Mammogram — right medio-lateral oblique. Patient age 43.
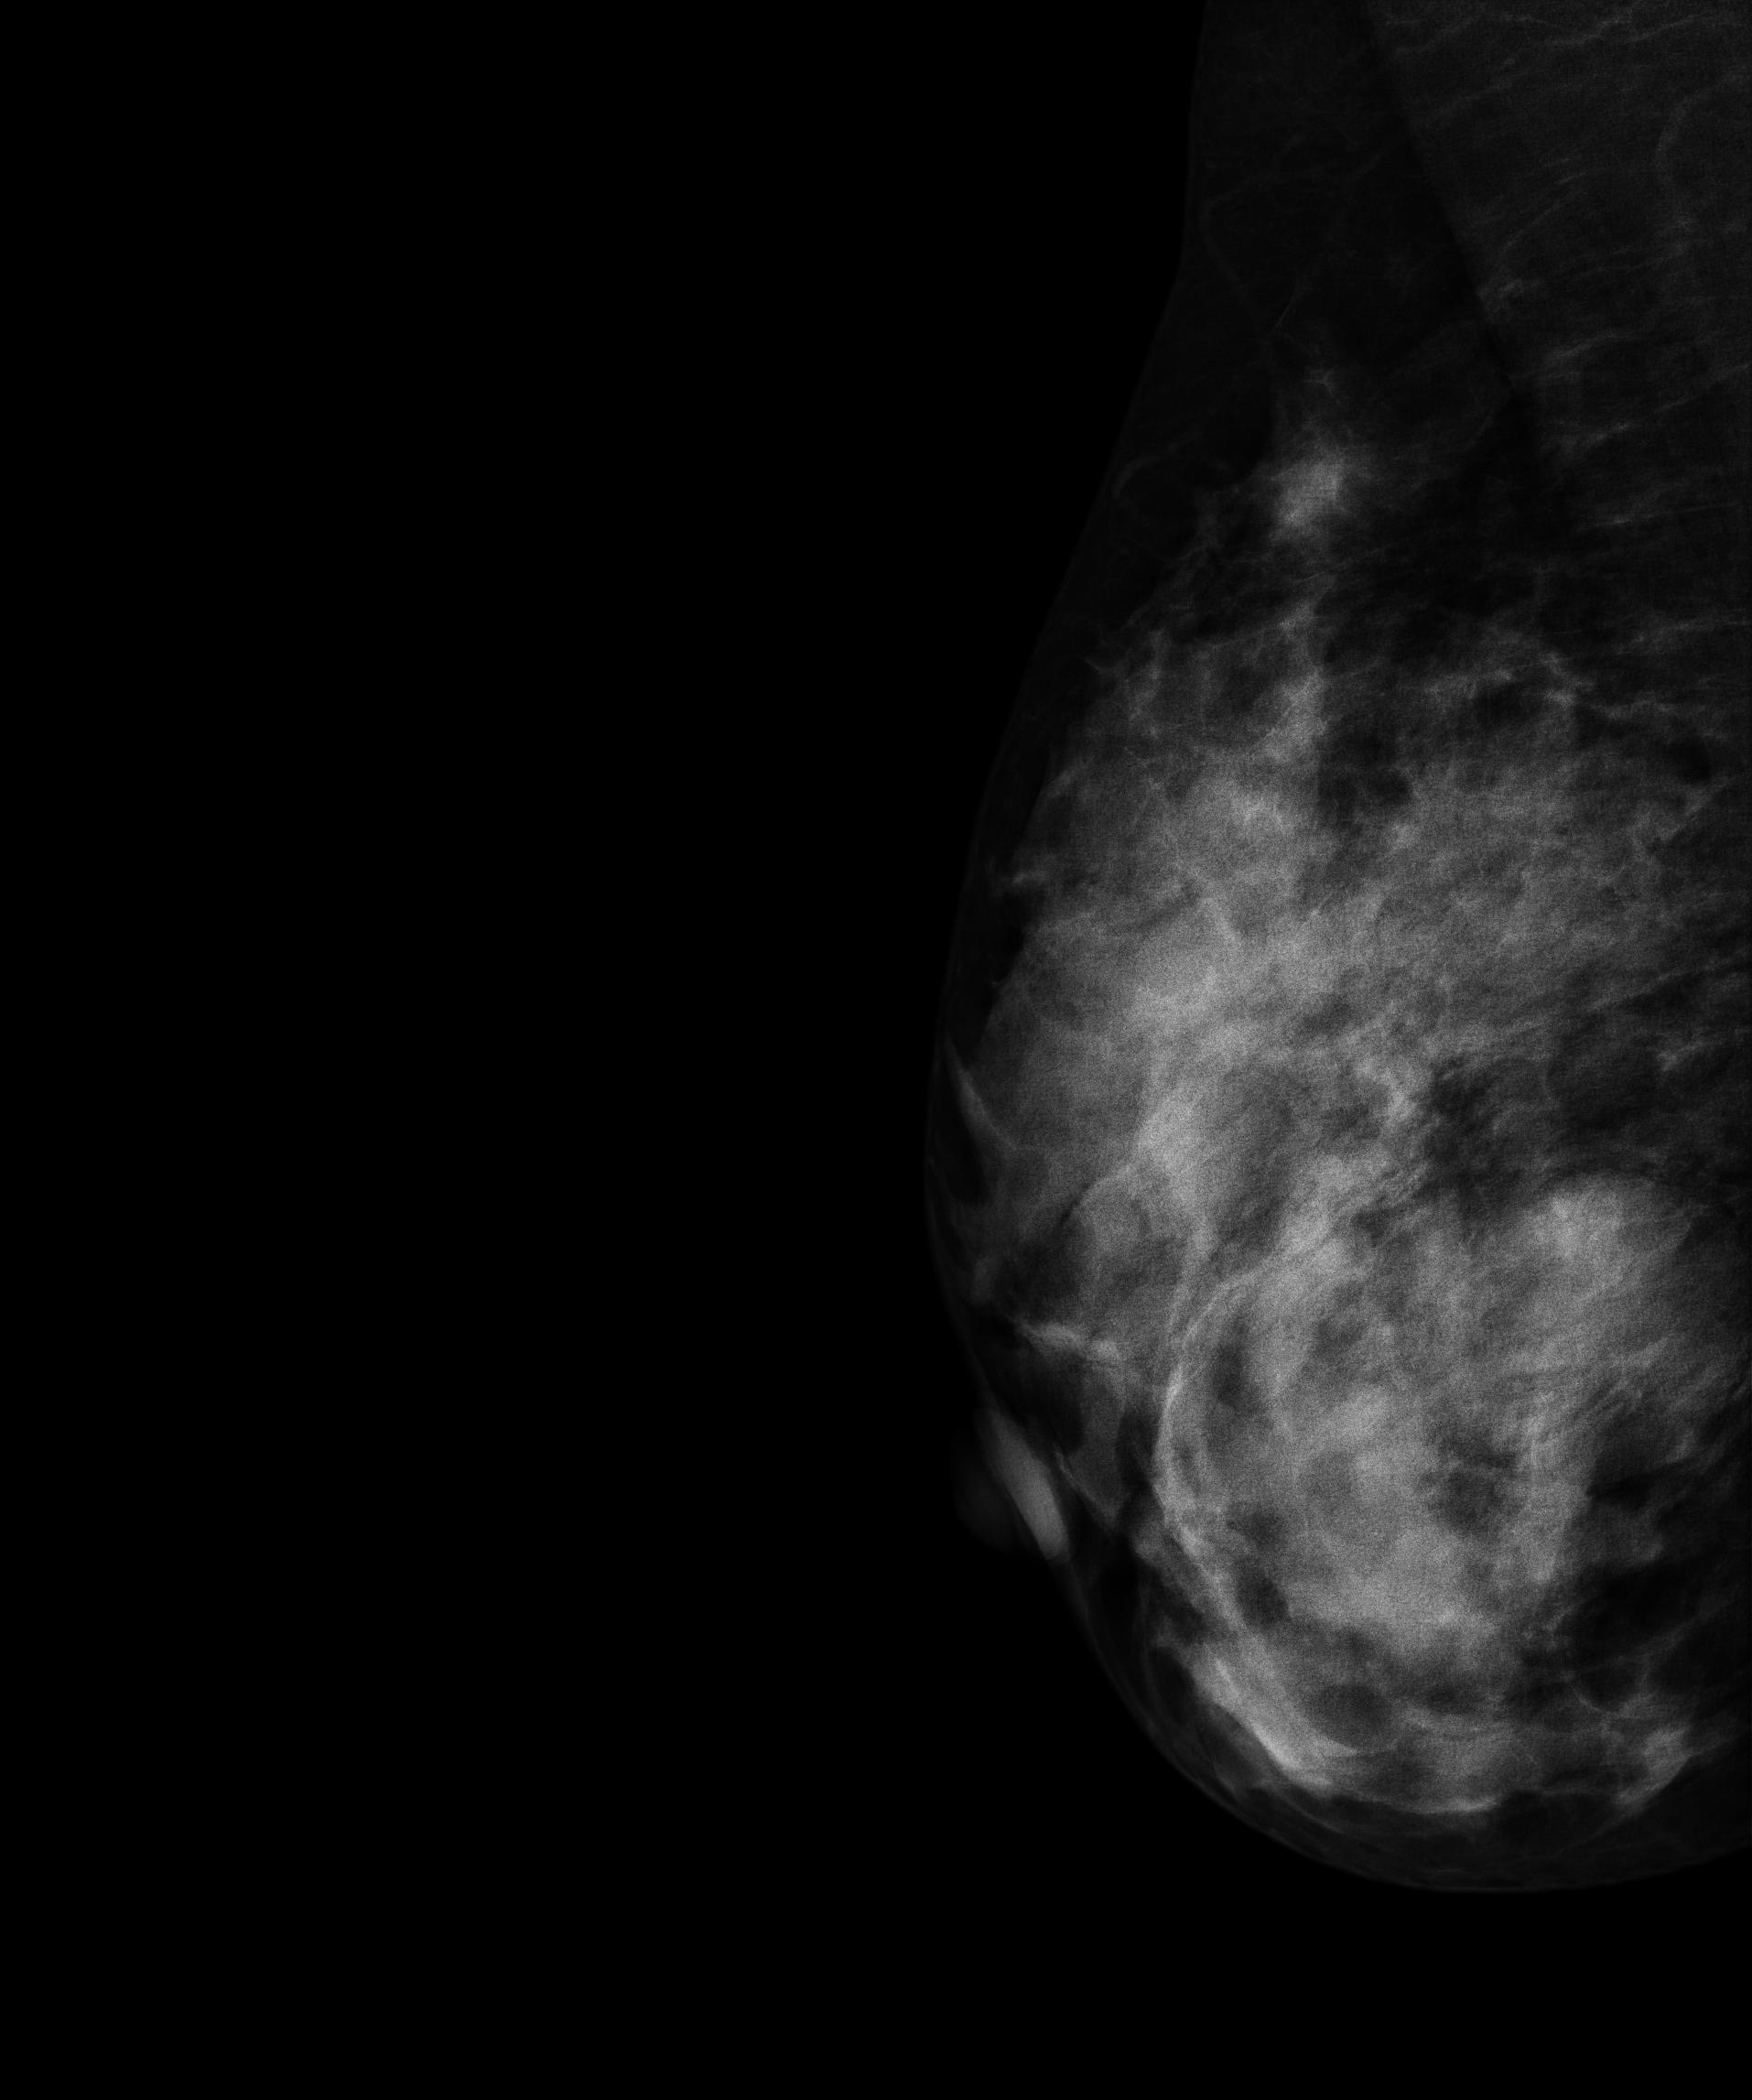
This breast has a mass, biopsy-proven benign.